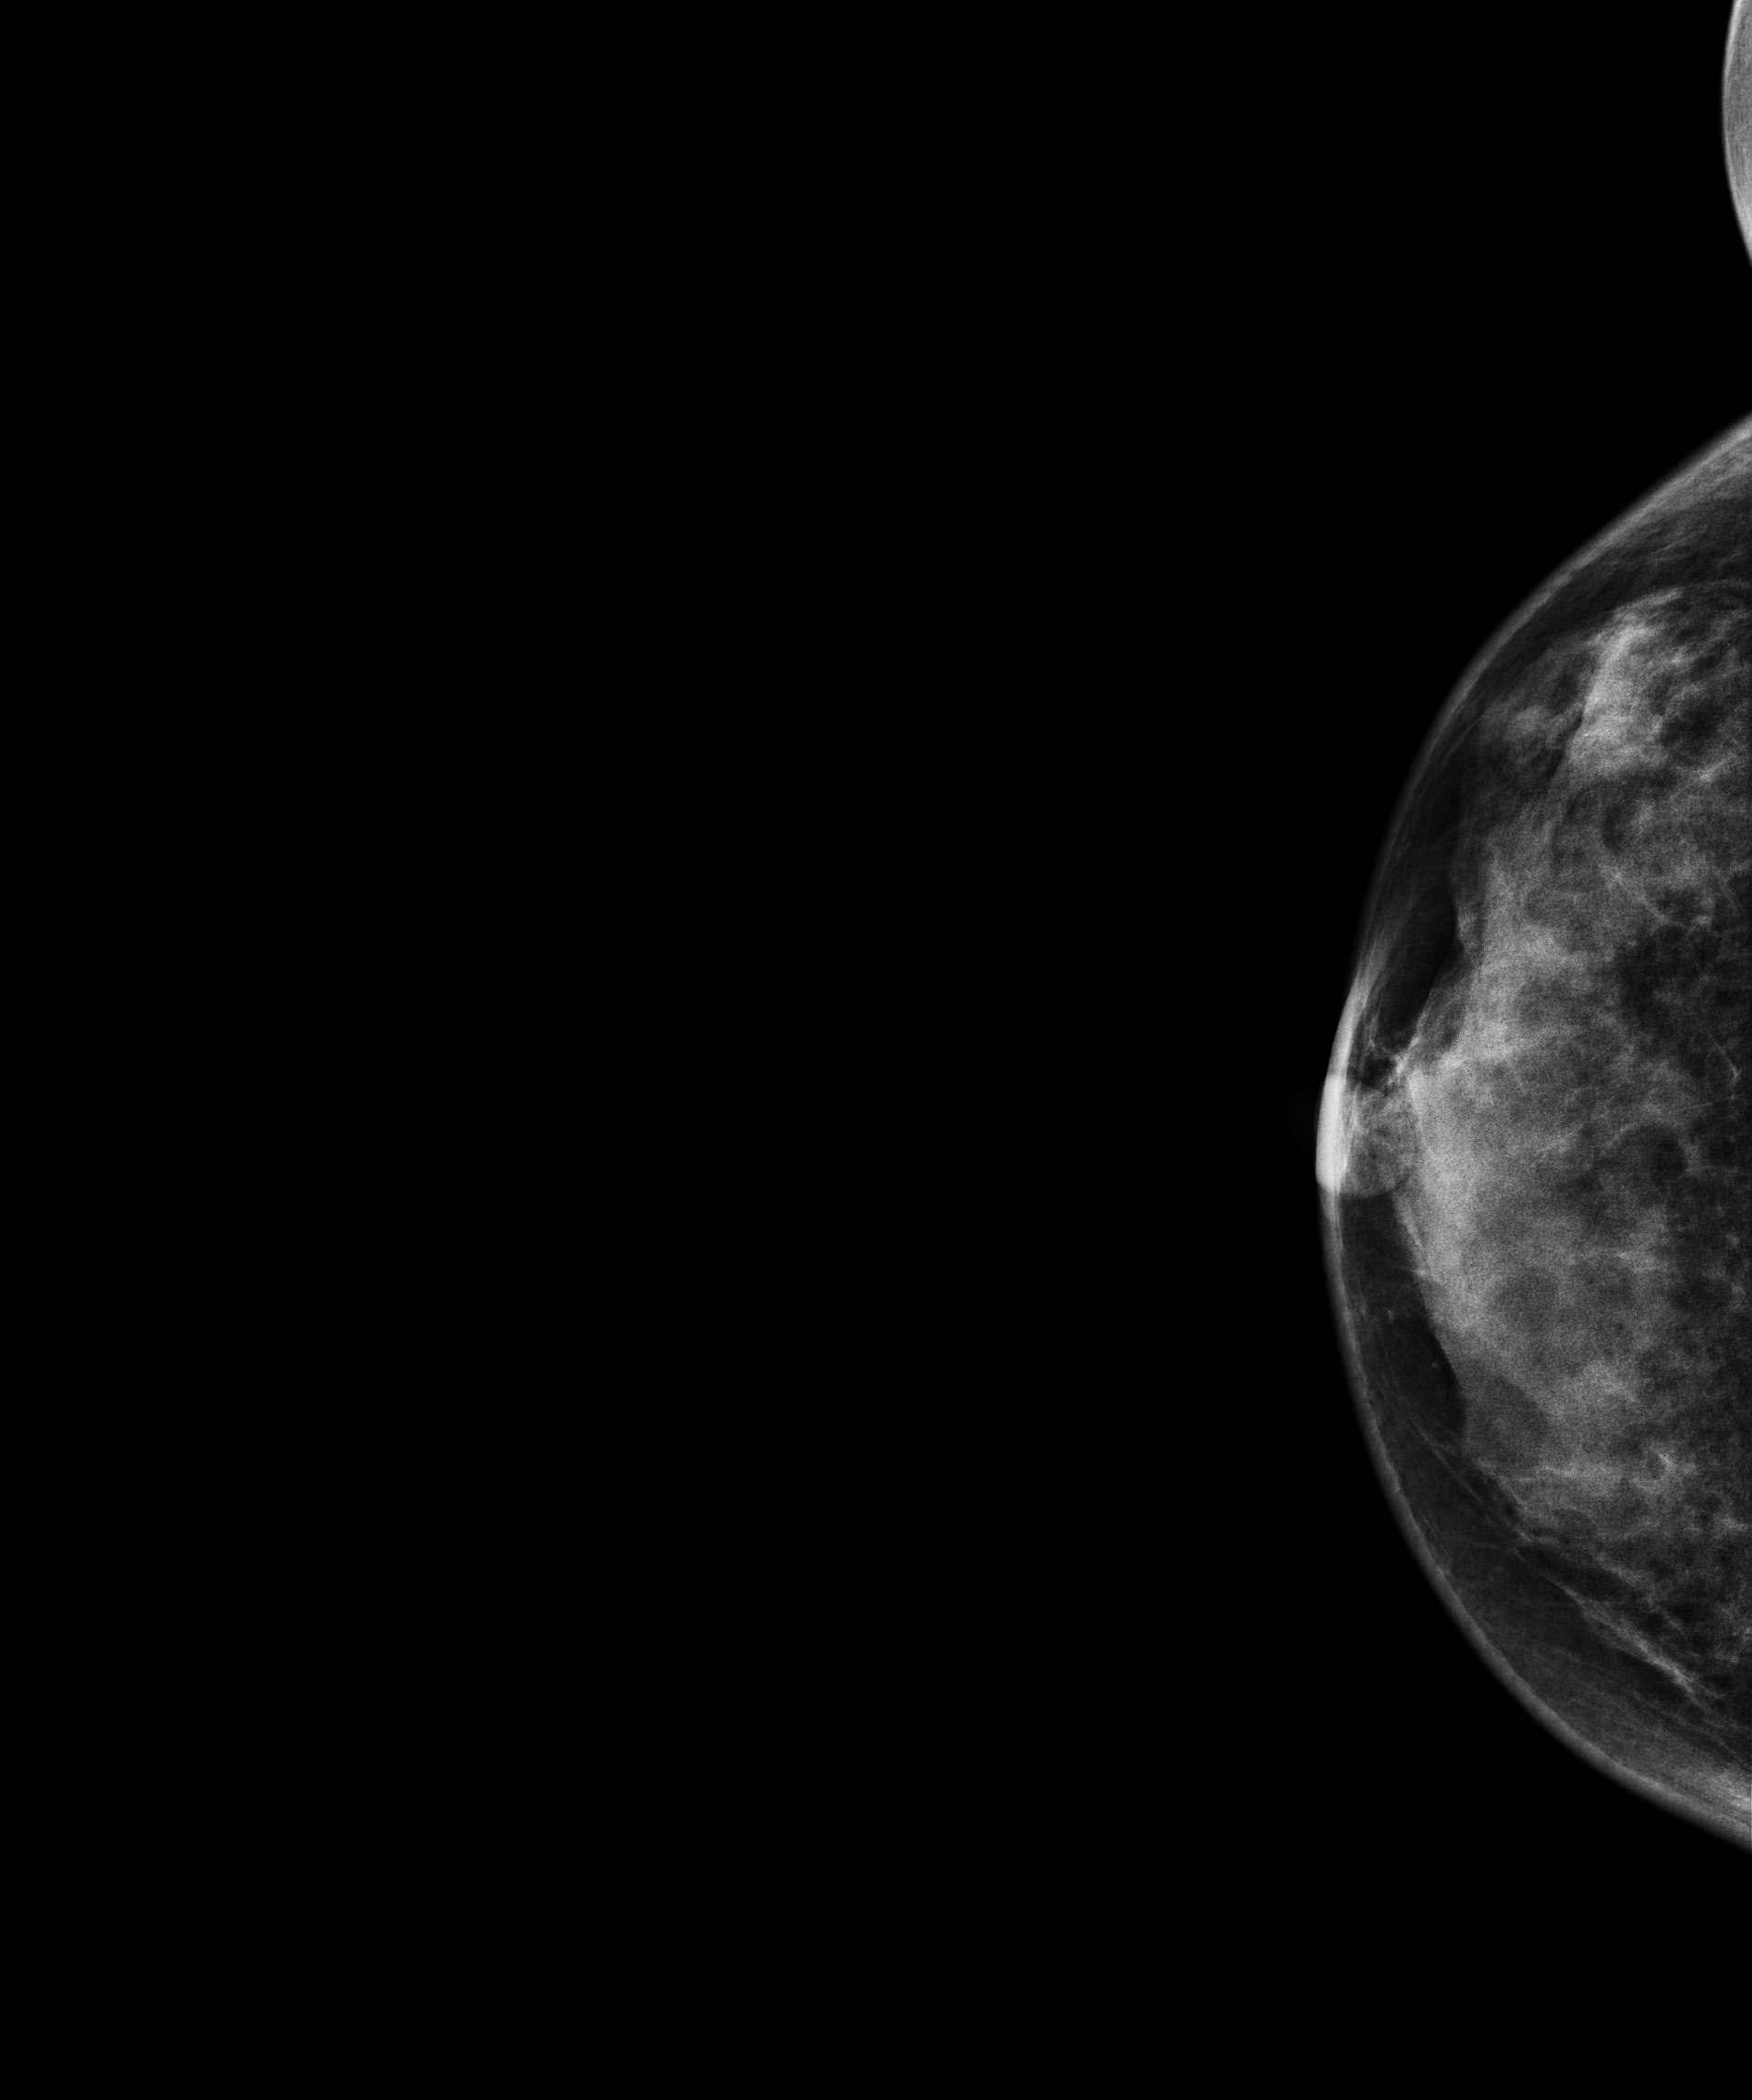
Mammogram — right CC. 41 y/o patient.
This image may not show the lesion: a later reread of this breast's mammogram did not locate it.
This breast has a mass, histologically confirmed malignant. Molecular subtype: luminal B.